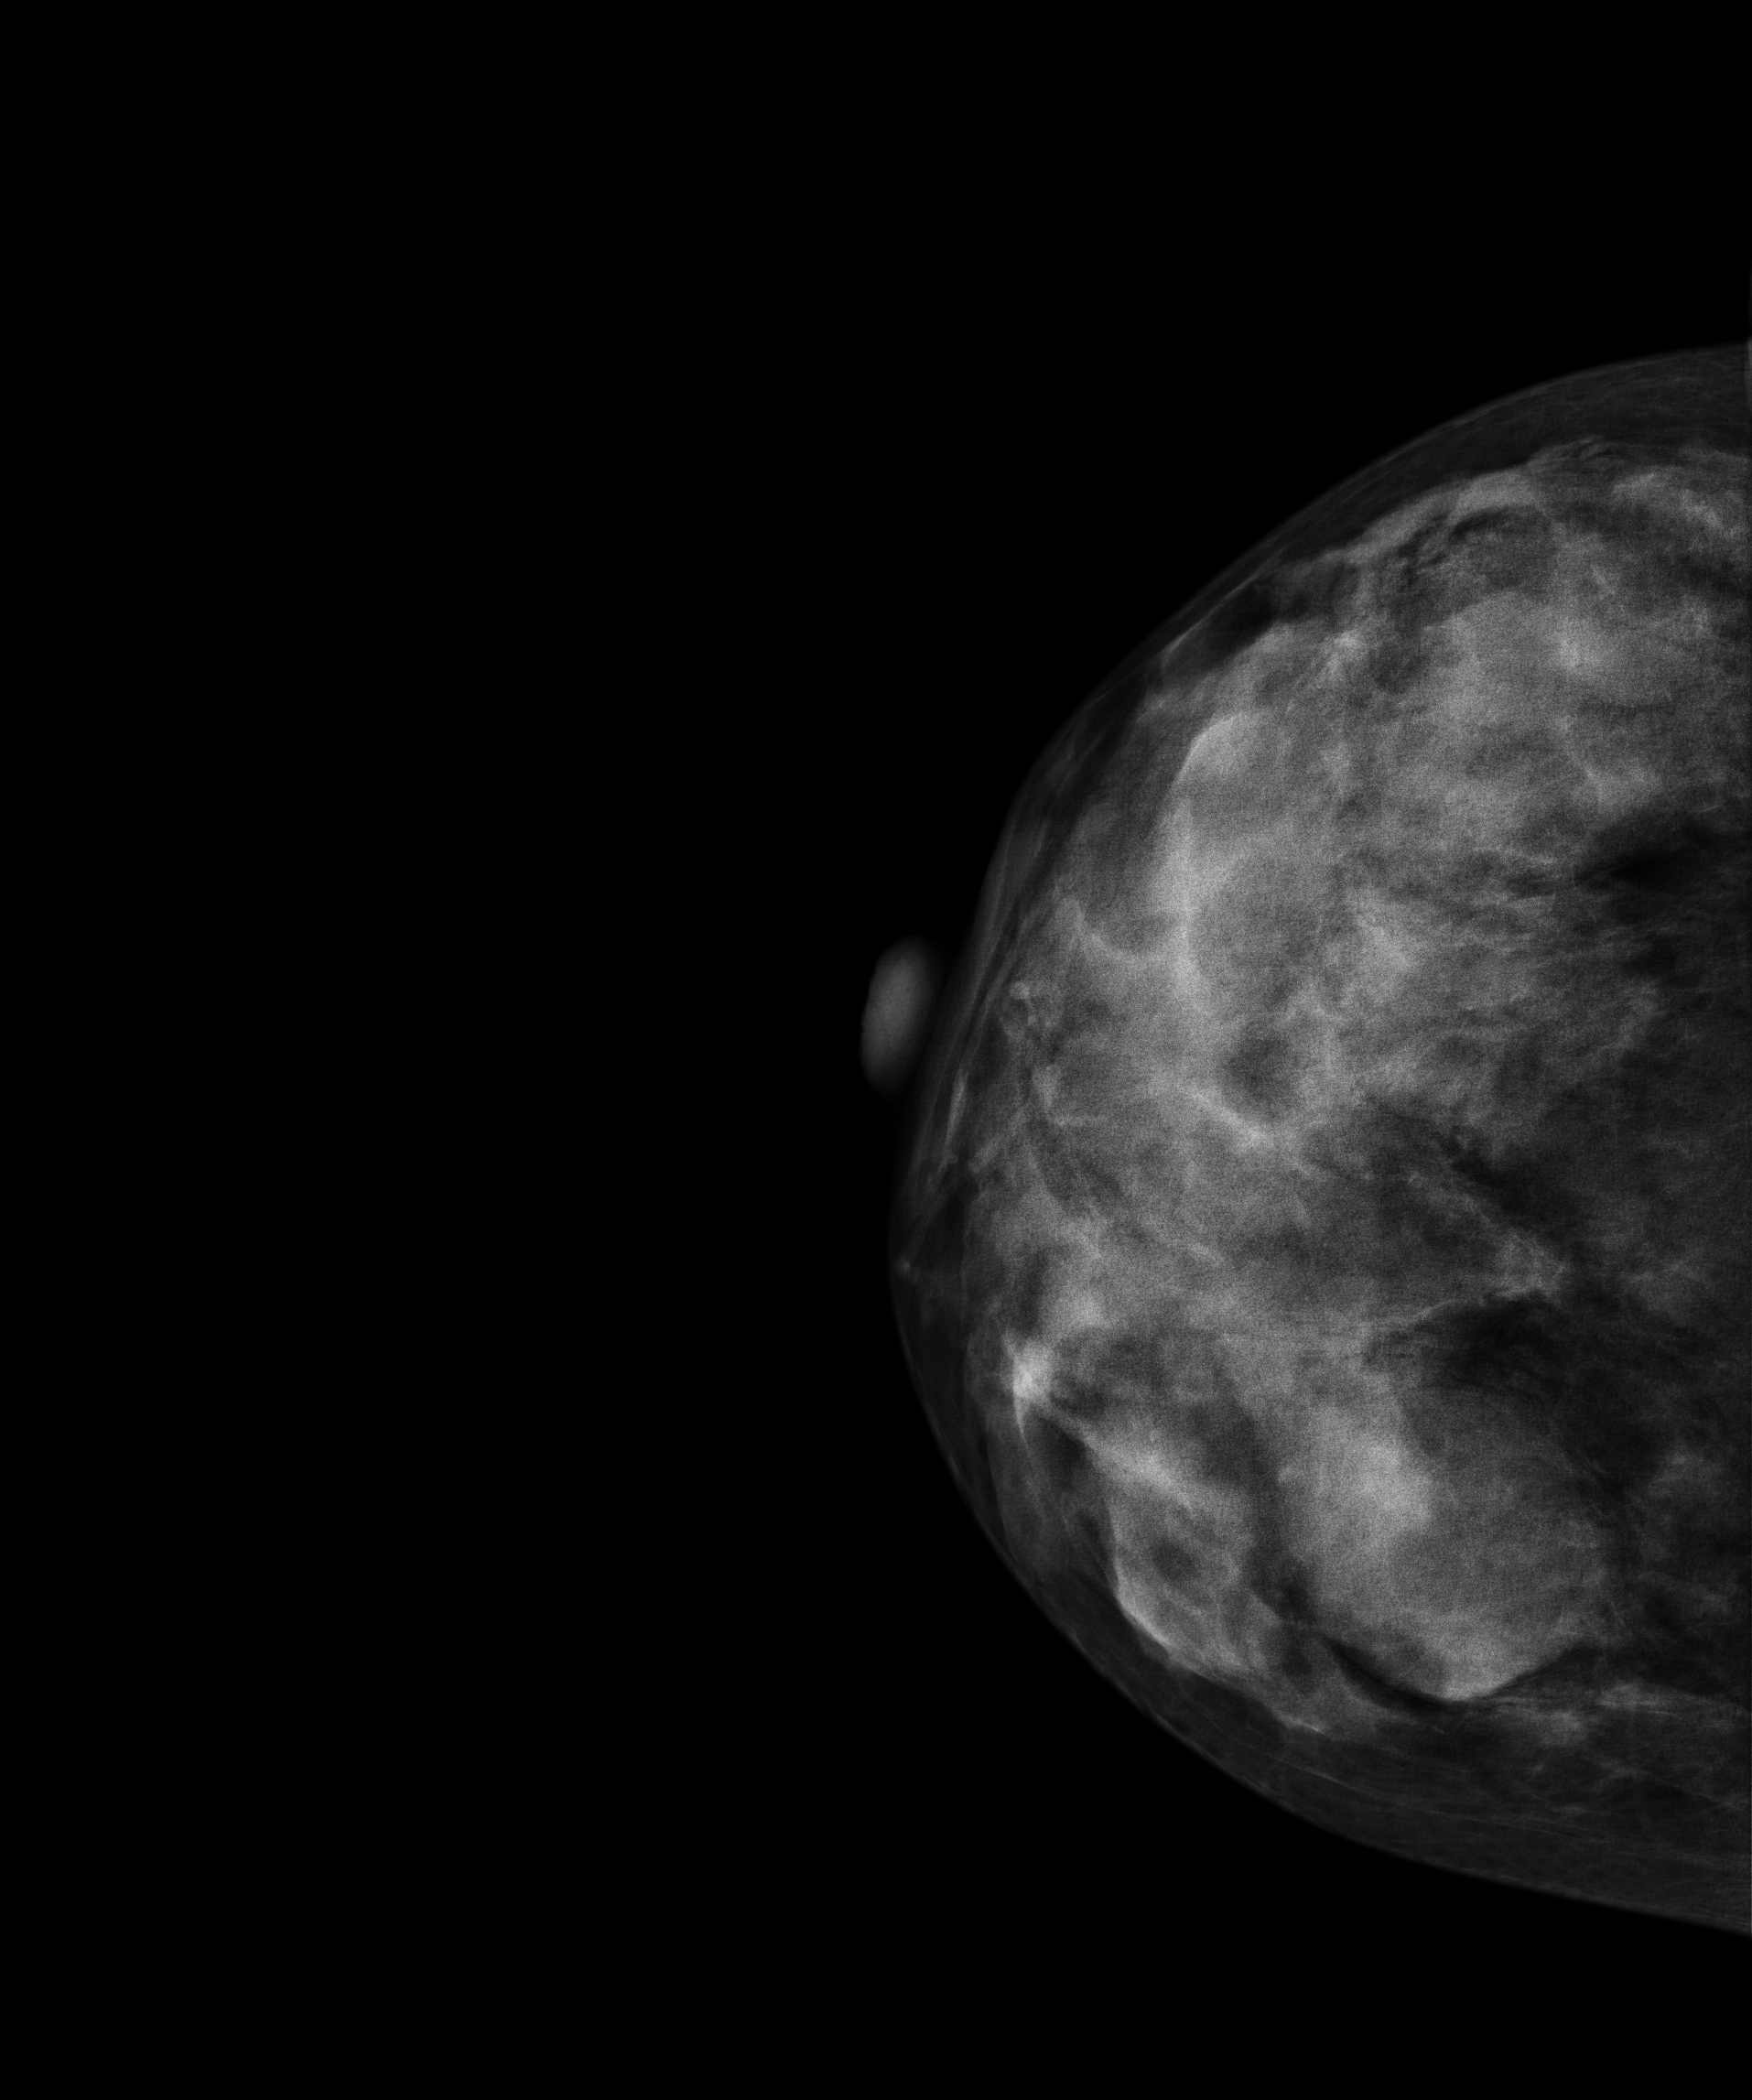
Mammogram, right breast, cranio-caudal view. 43-year-old patient.
This breast has a mass, biopsy-confirmed benign.